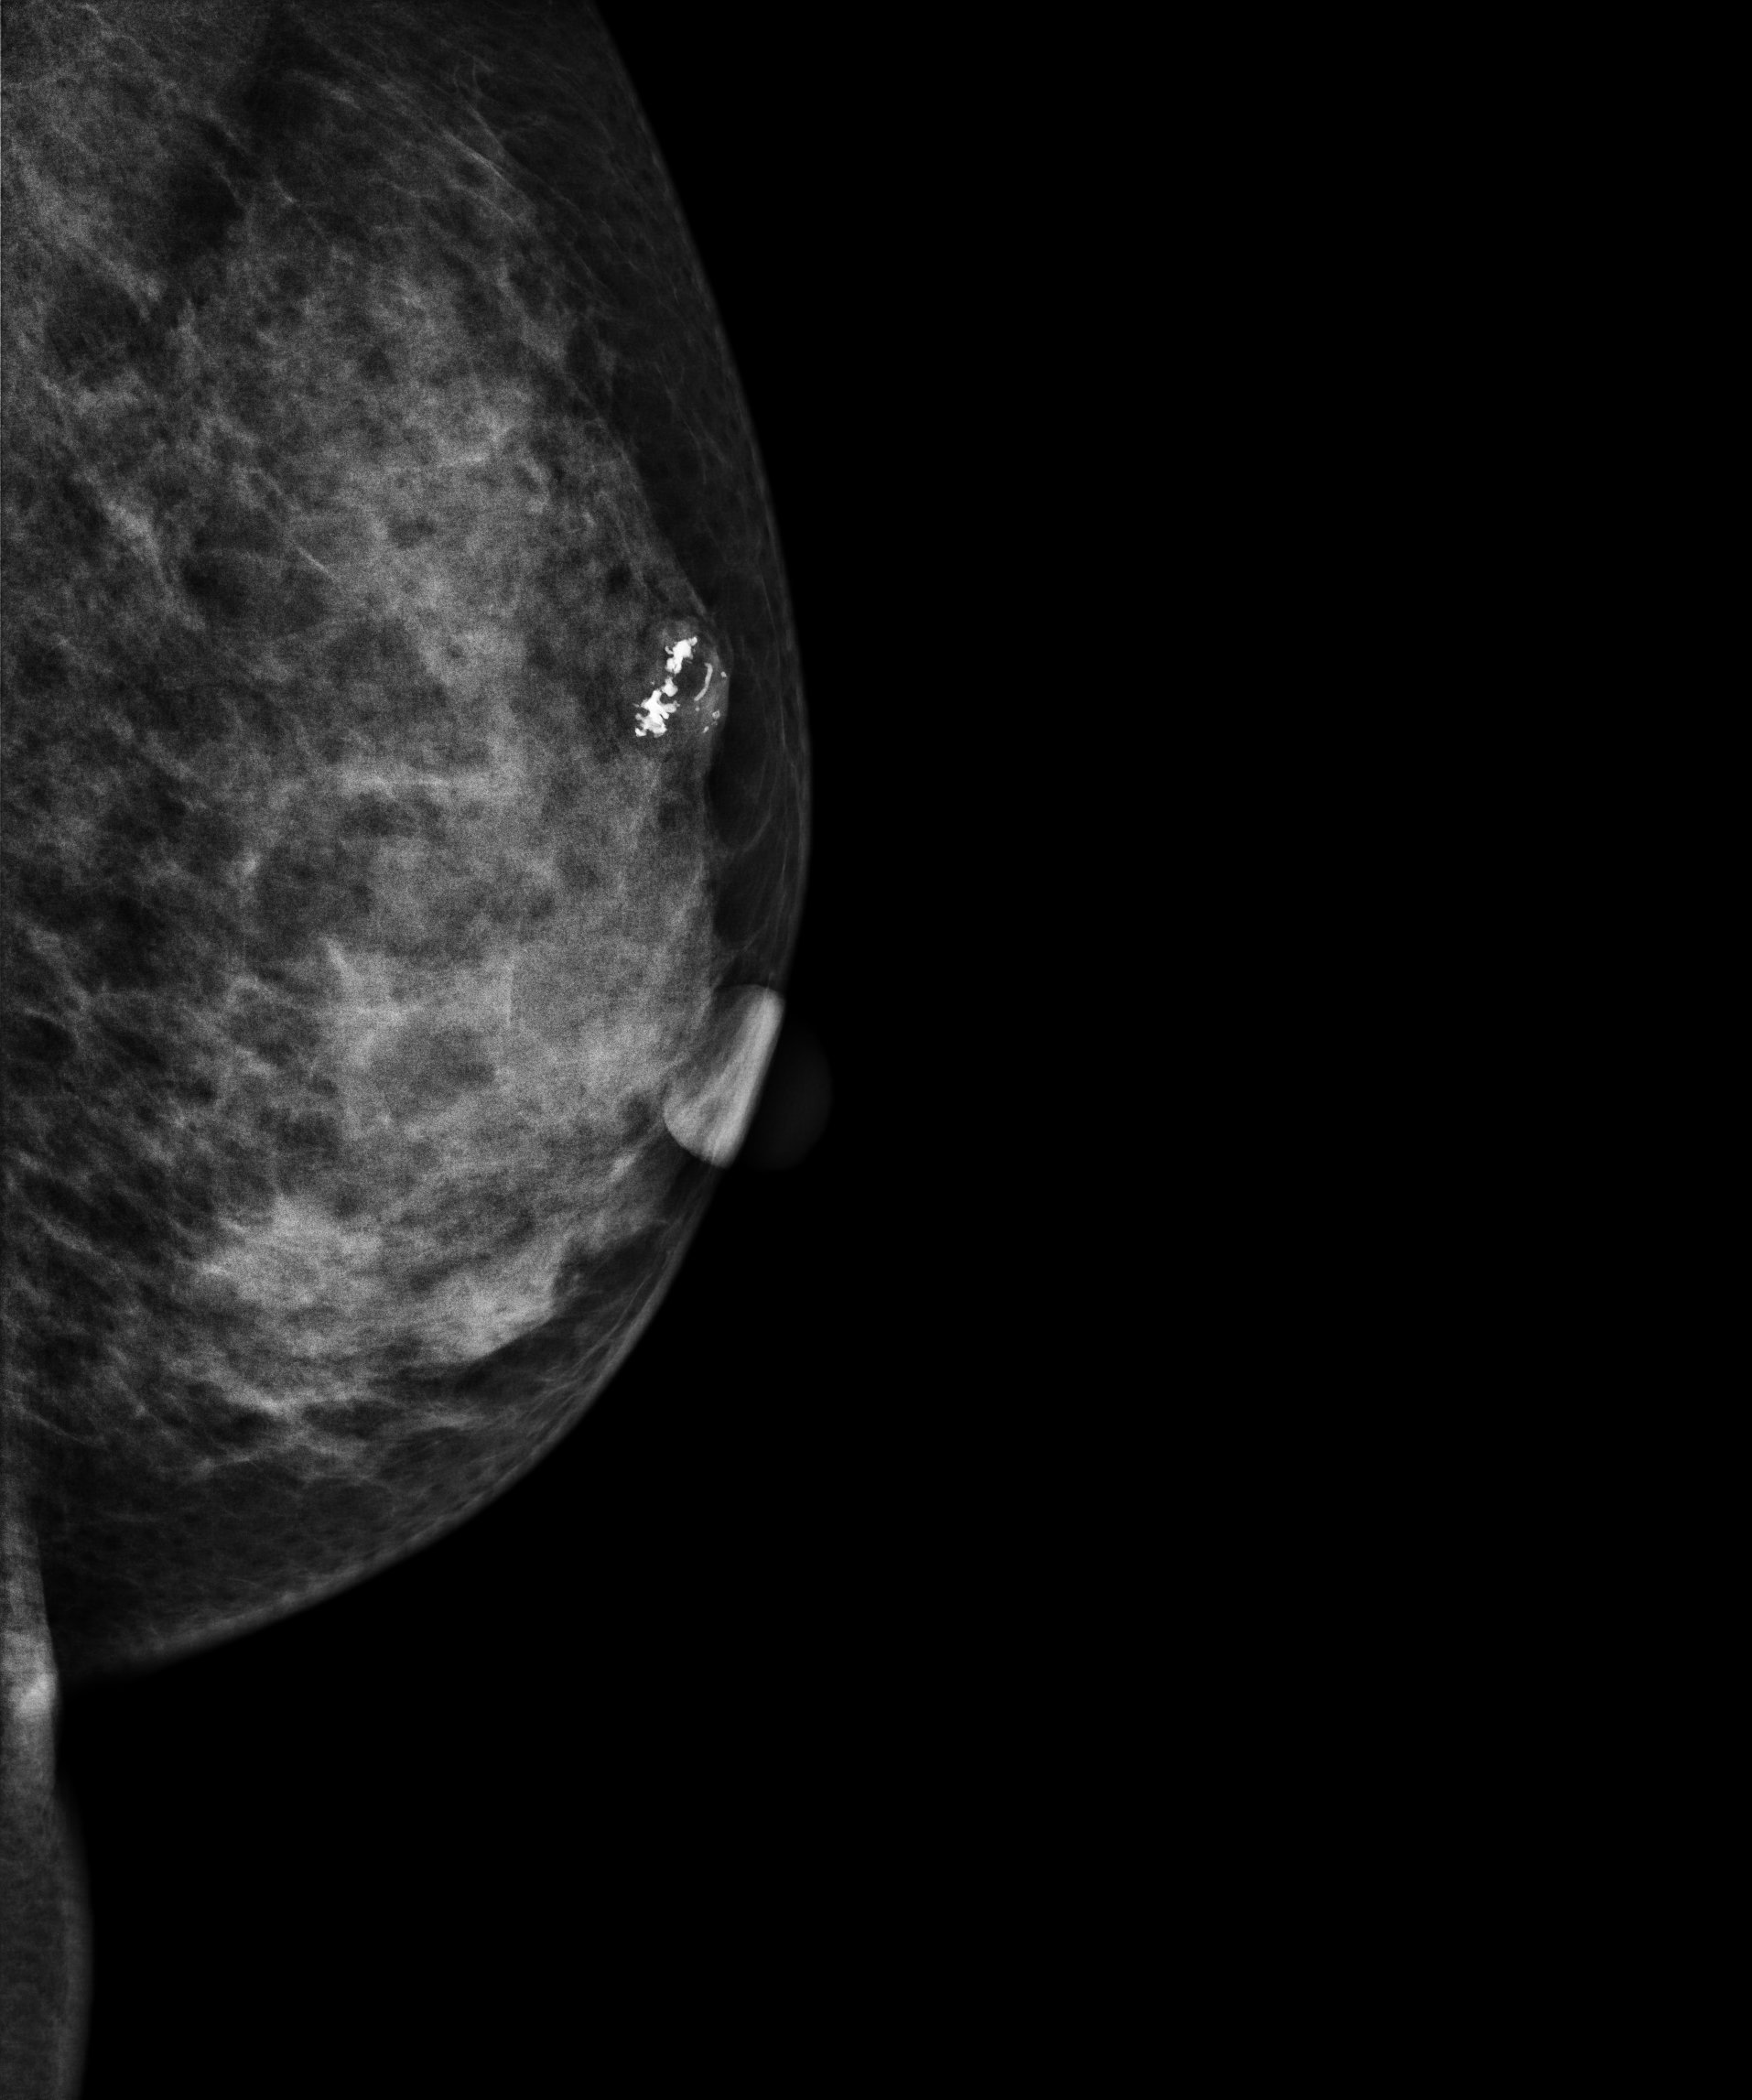
Mammogram, left breast, medio-lateral oblique view. 49 y/o patient.
This breast has a mass and calcifications, biopsy-confirmed benign.